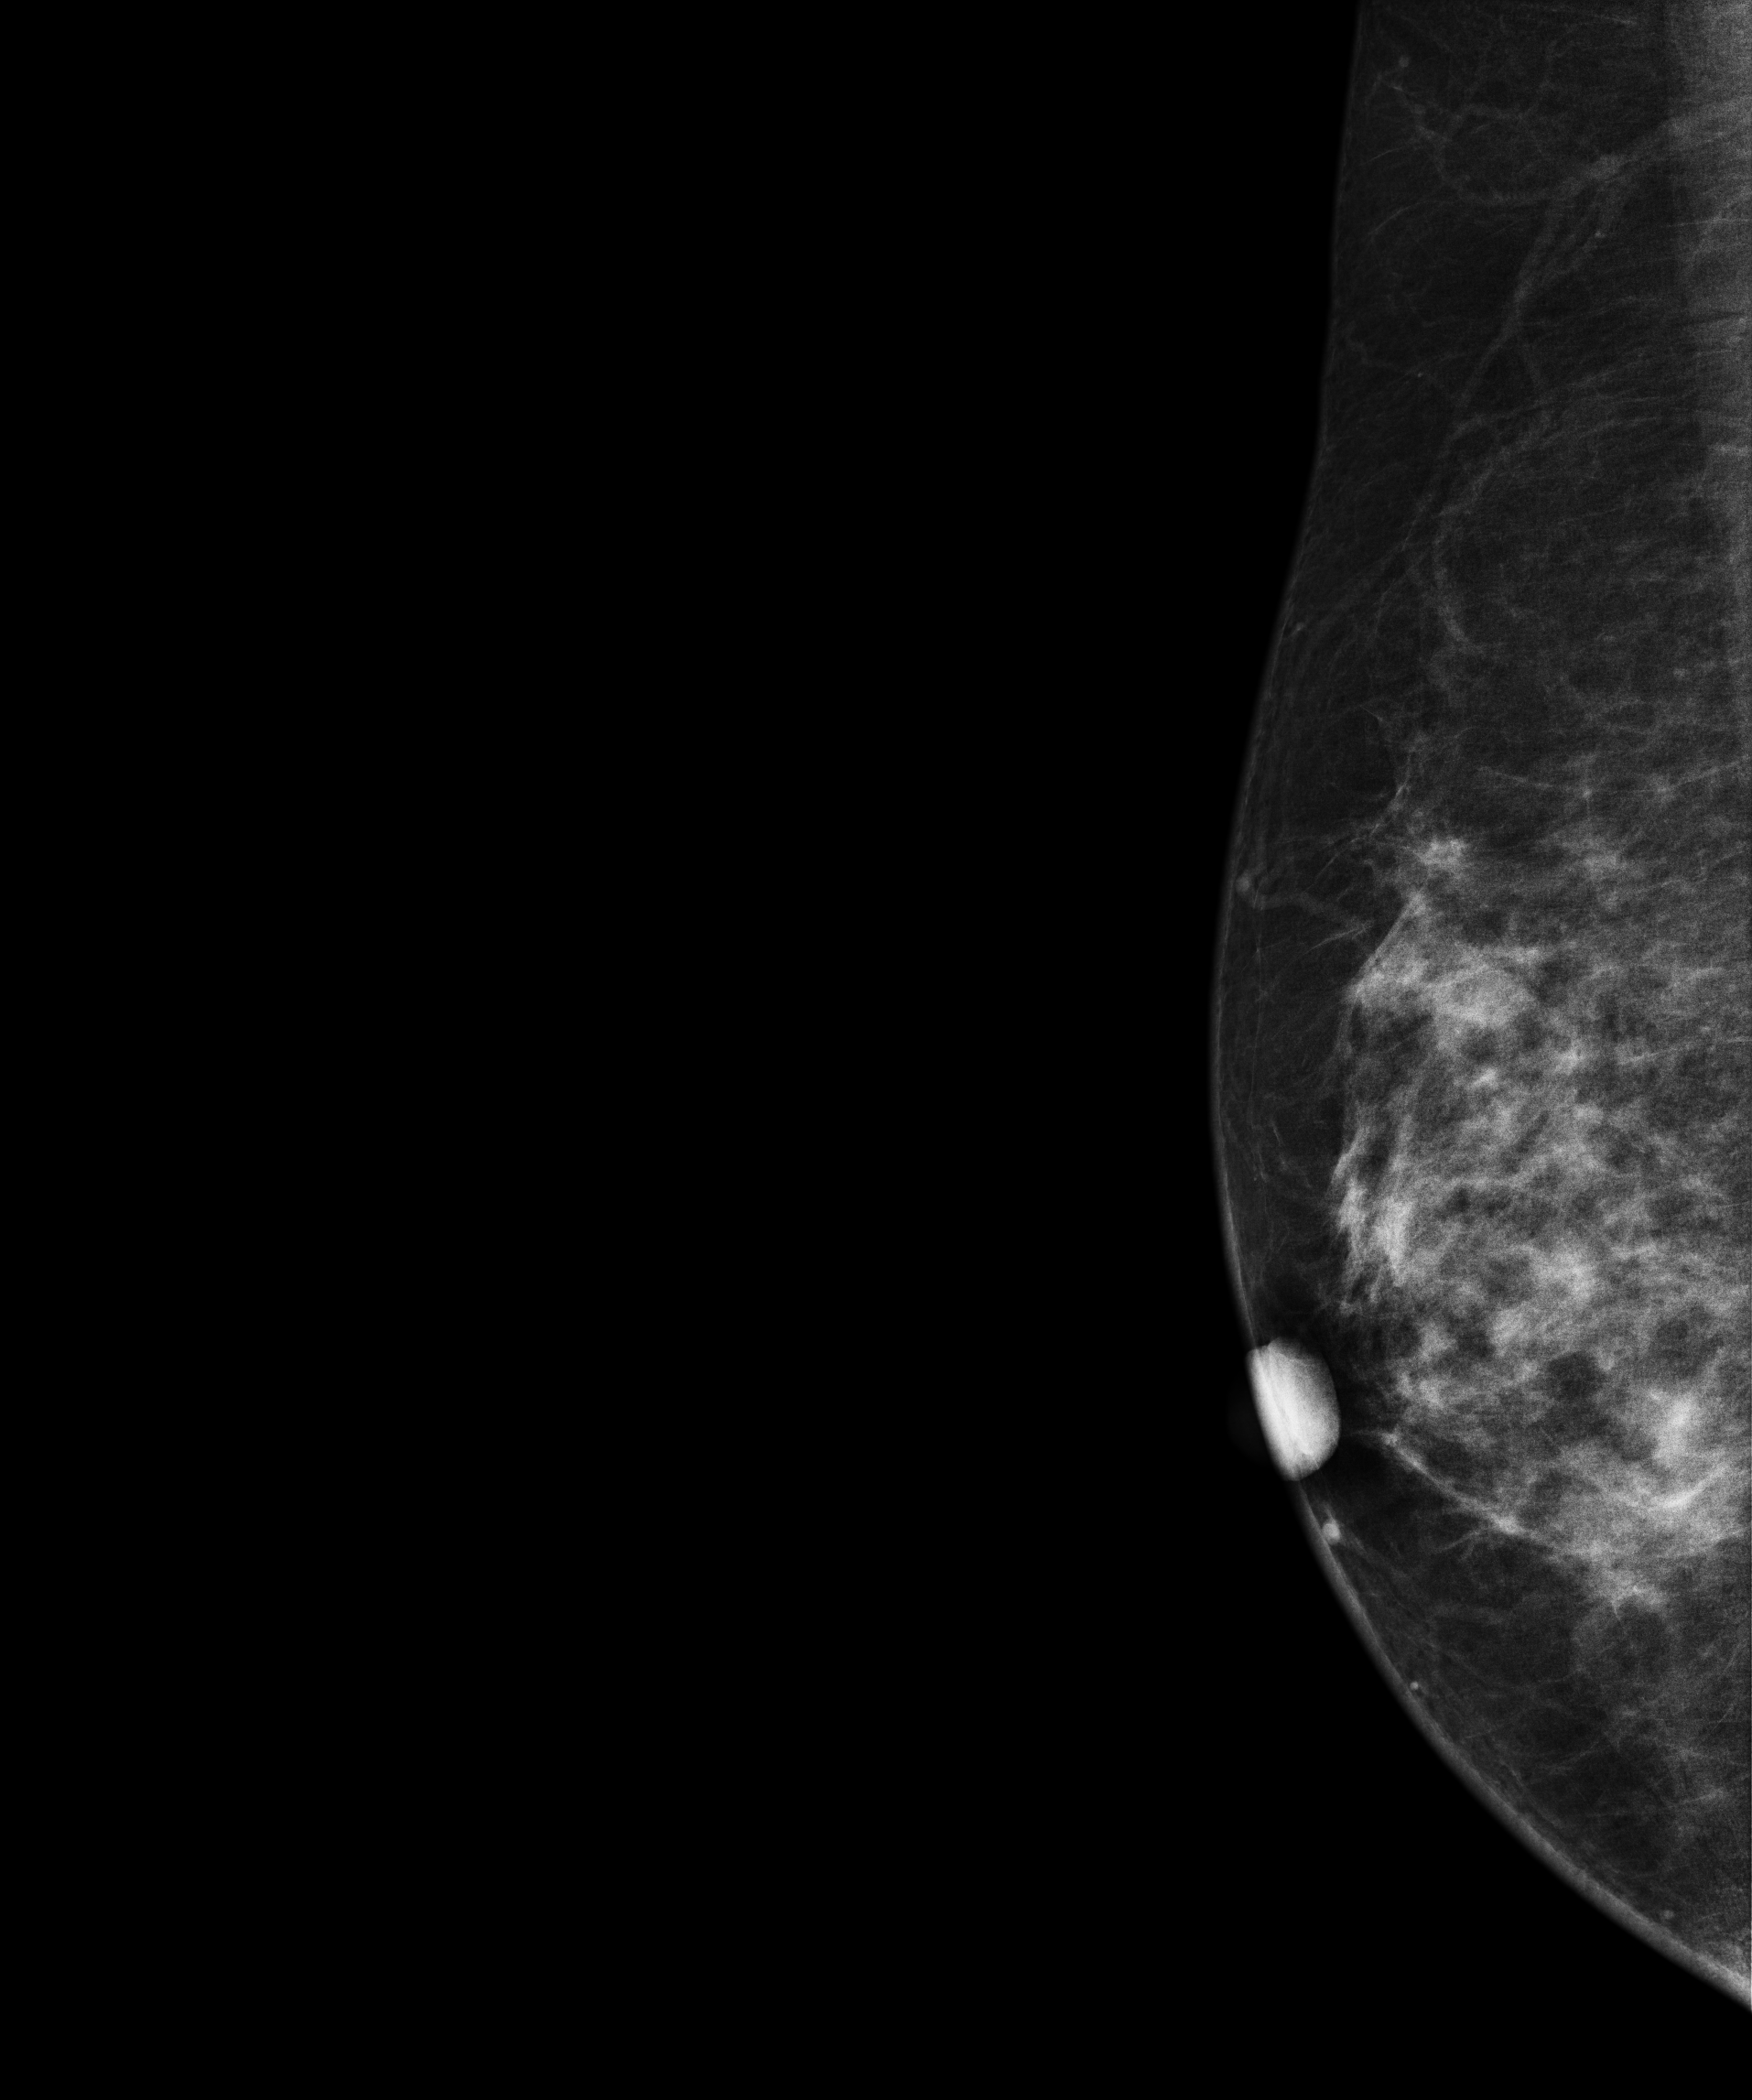
Digital mammography. Right breast, MLO projection. 43 y/o patient.
Contralateral breast — no documented abnormality on this side.